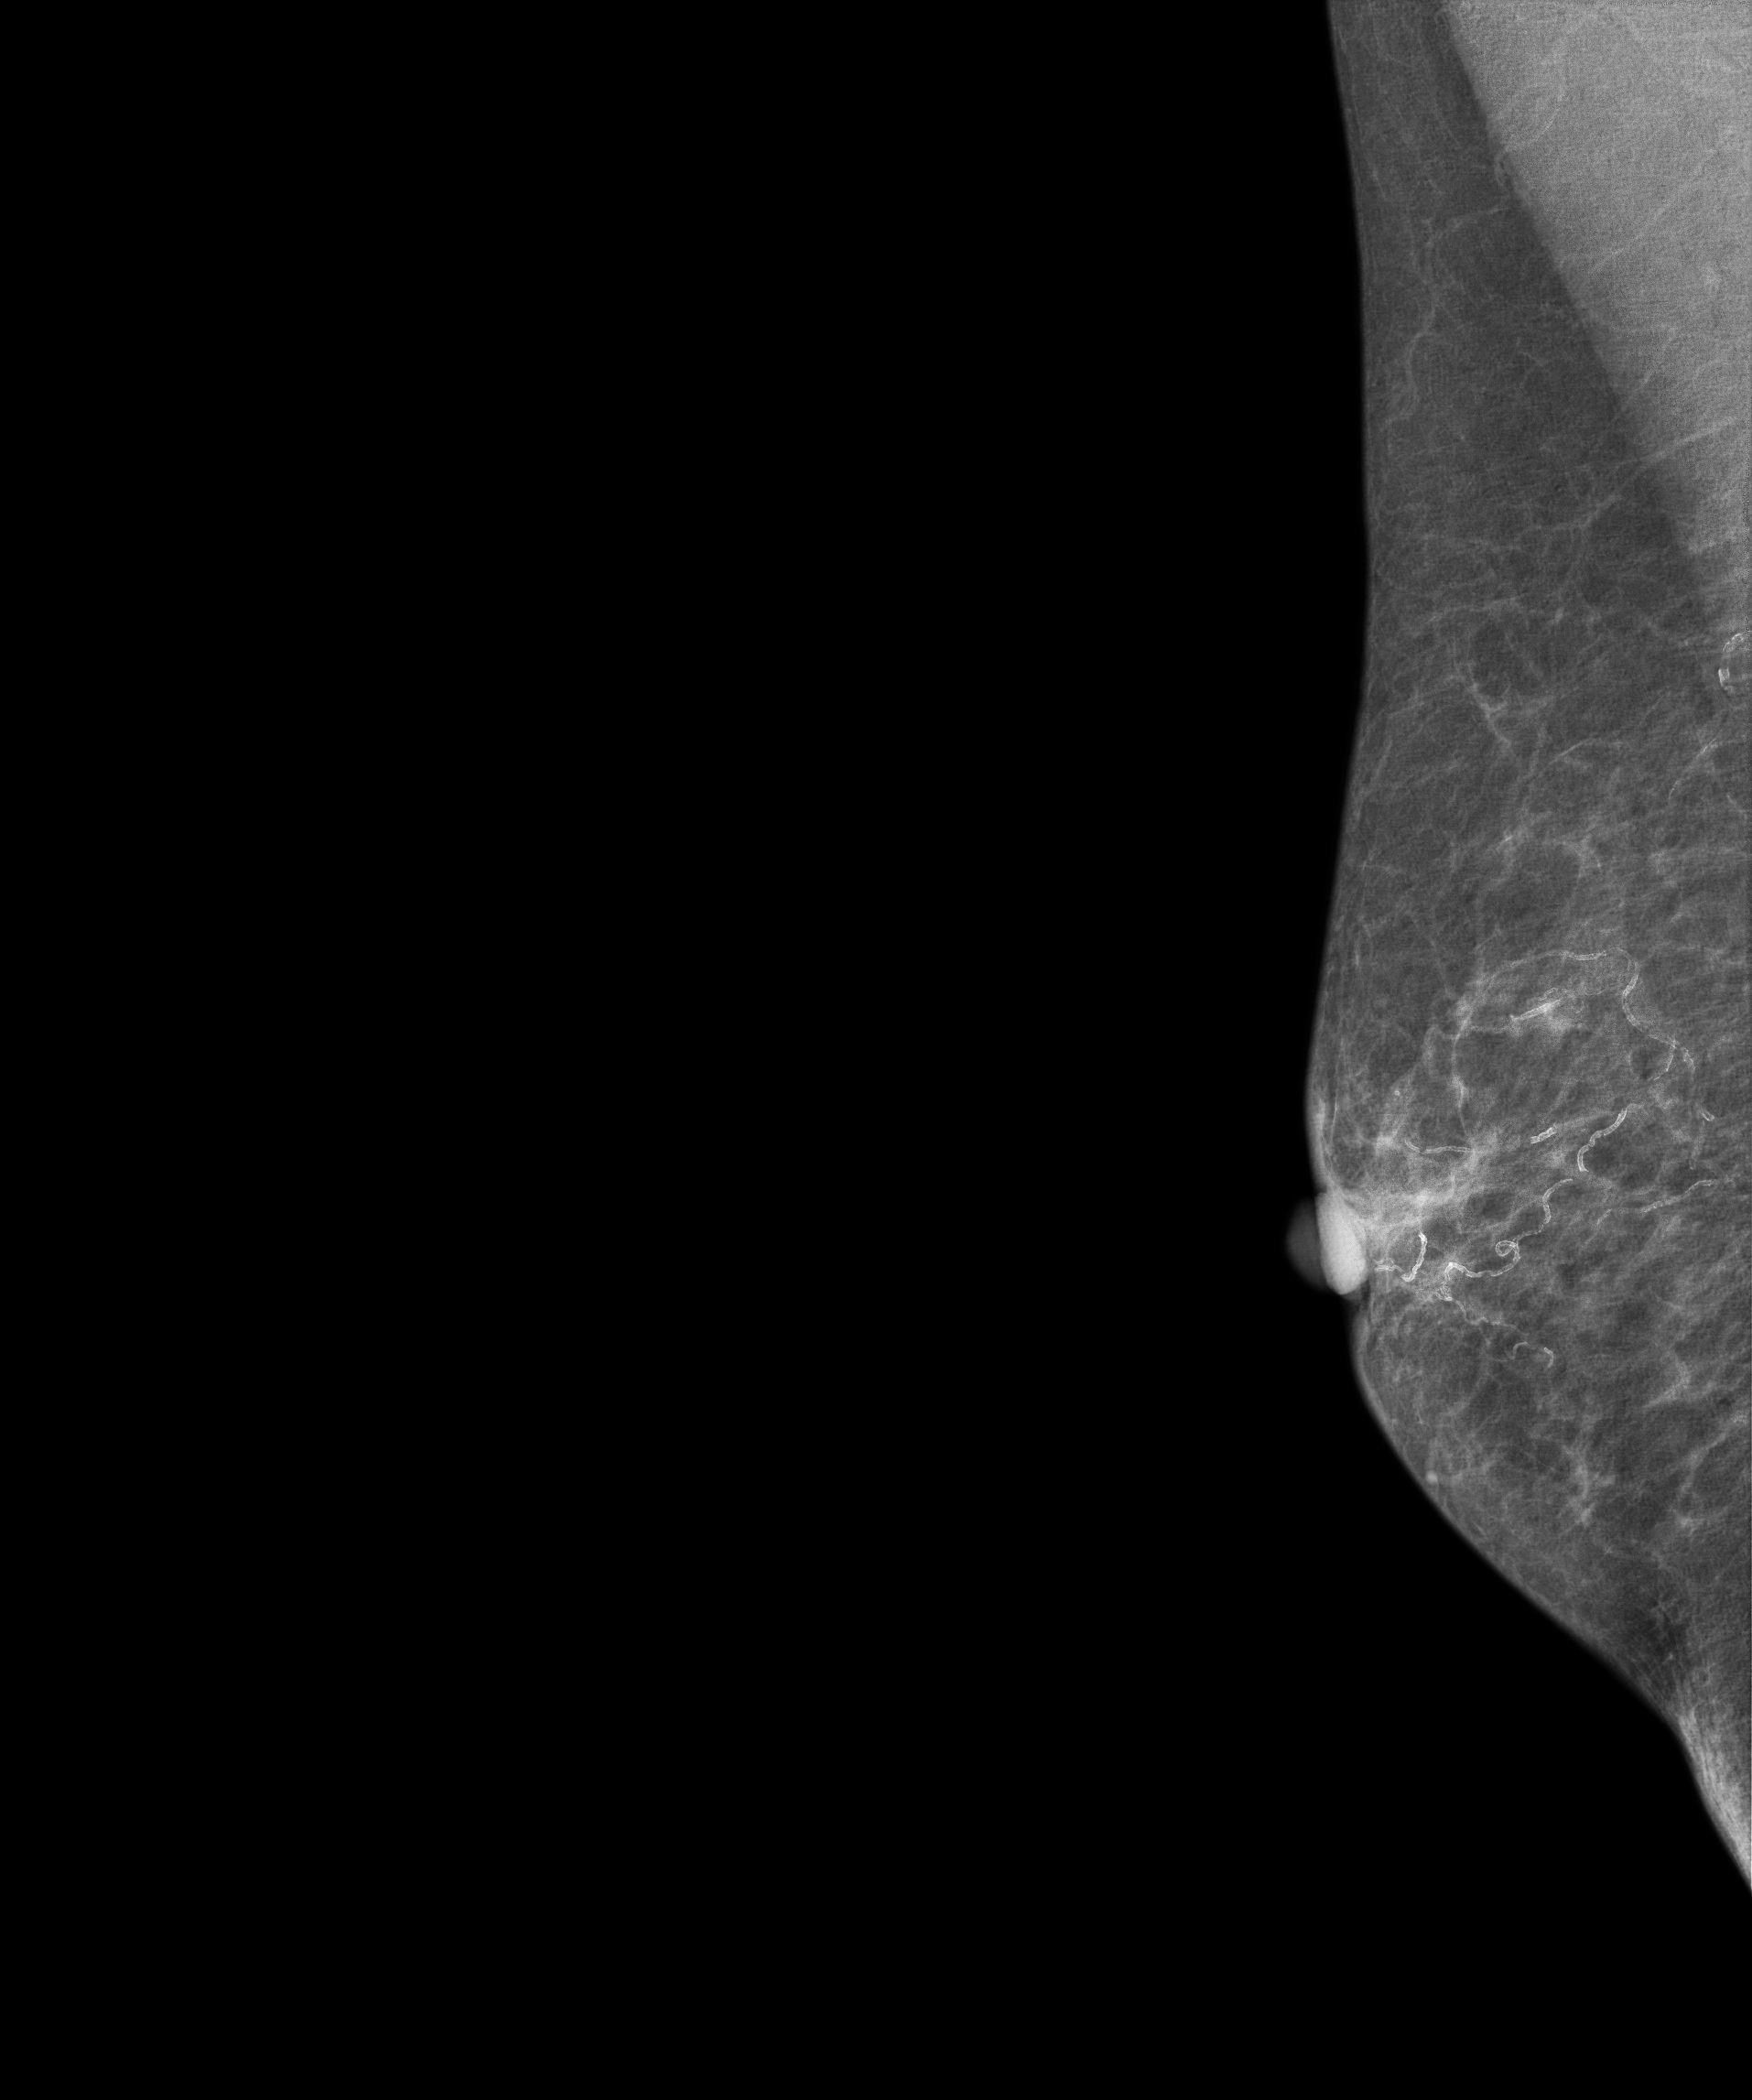
Mammogram, right breast, medio-lateral oblique view. Patient age 85.
Contralateral breast — no documented abnormality on this side.